Mammogram, left breast, MLO view. 45 y/o patient.
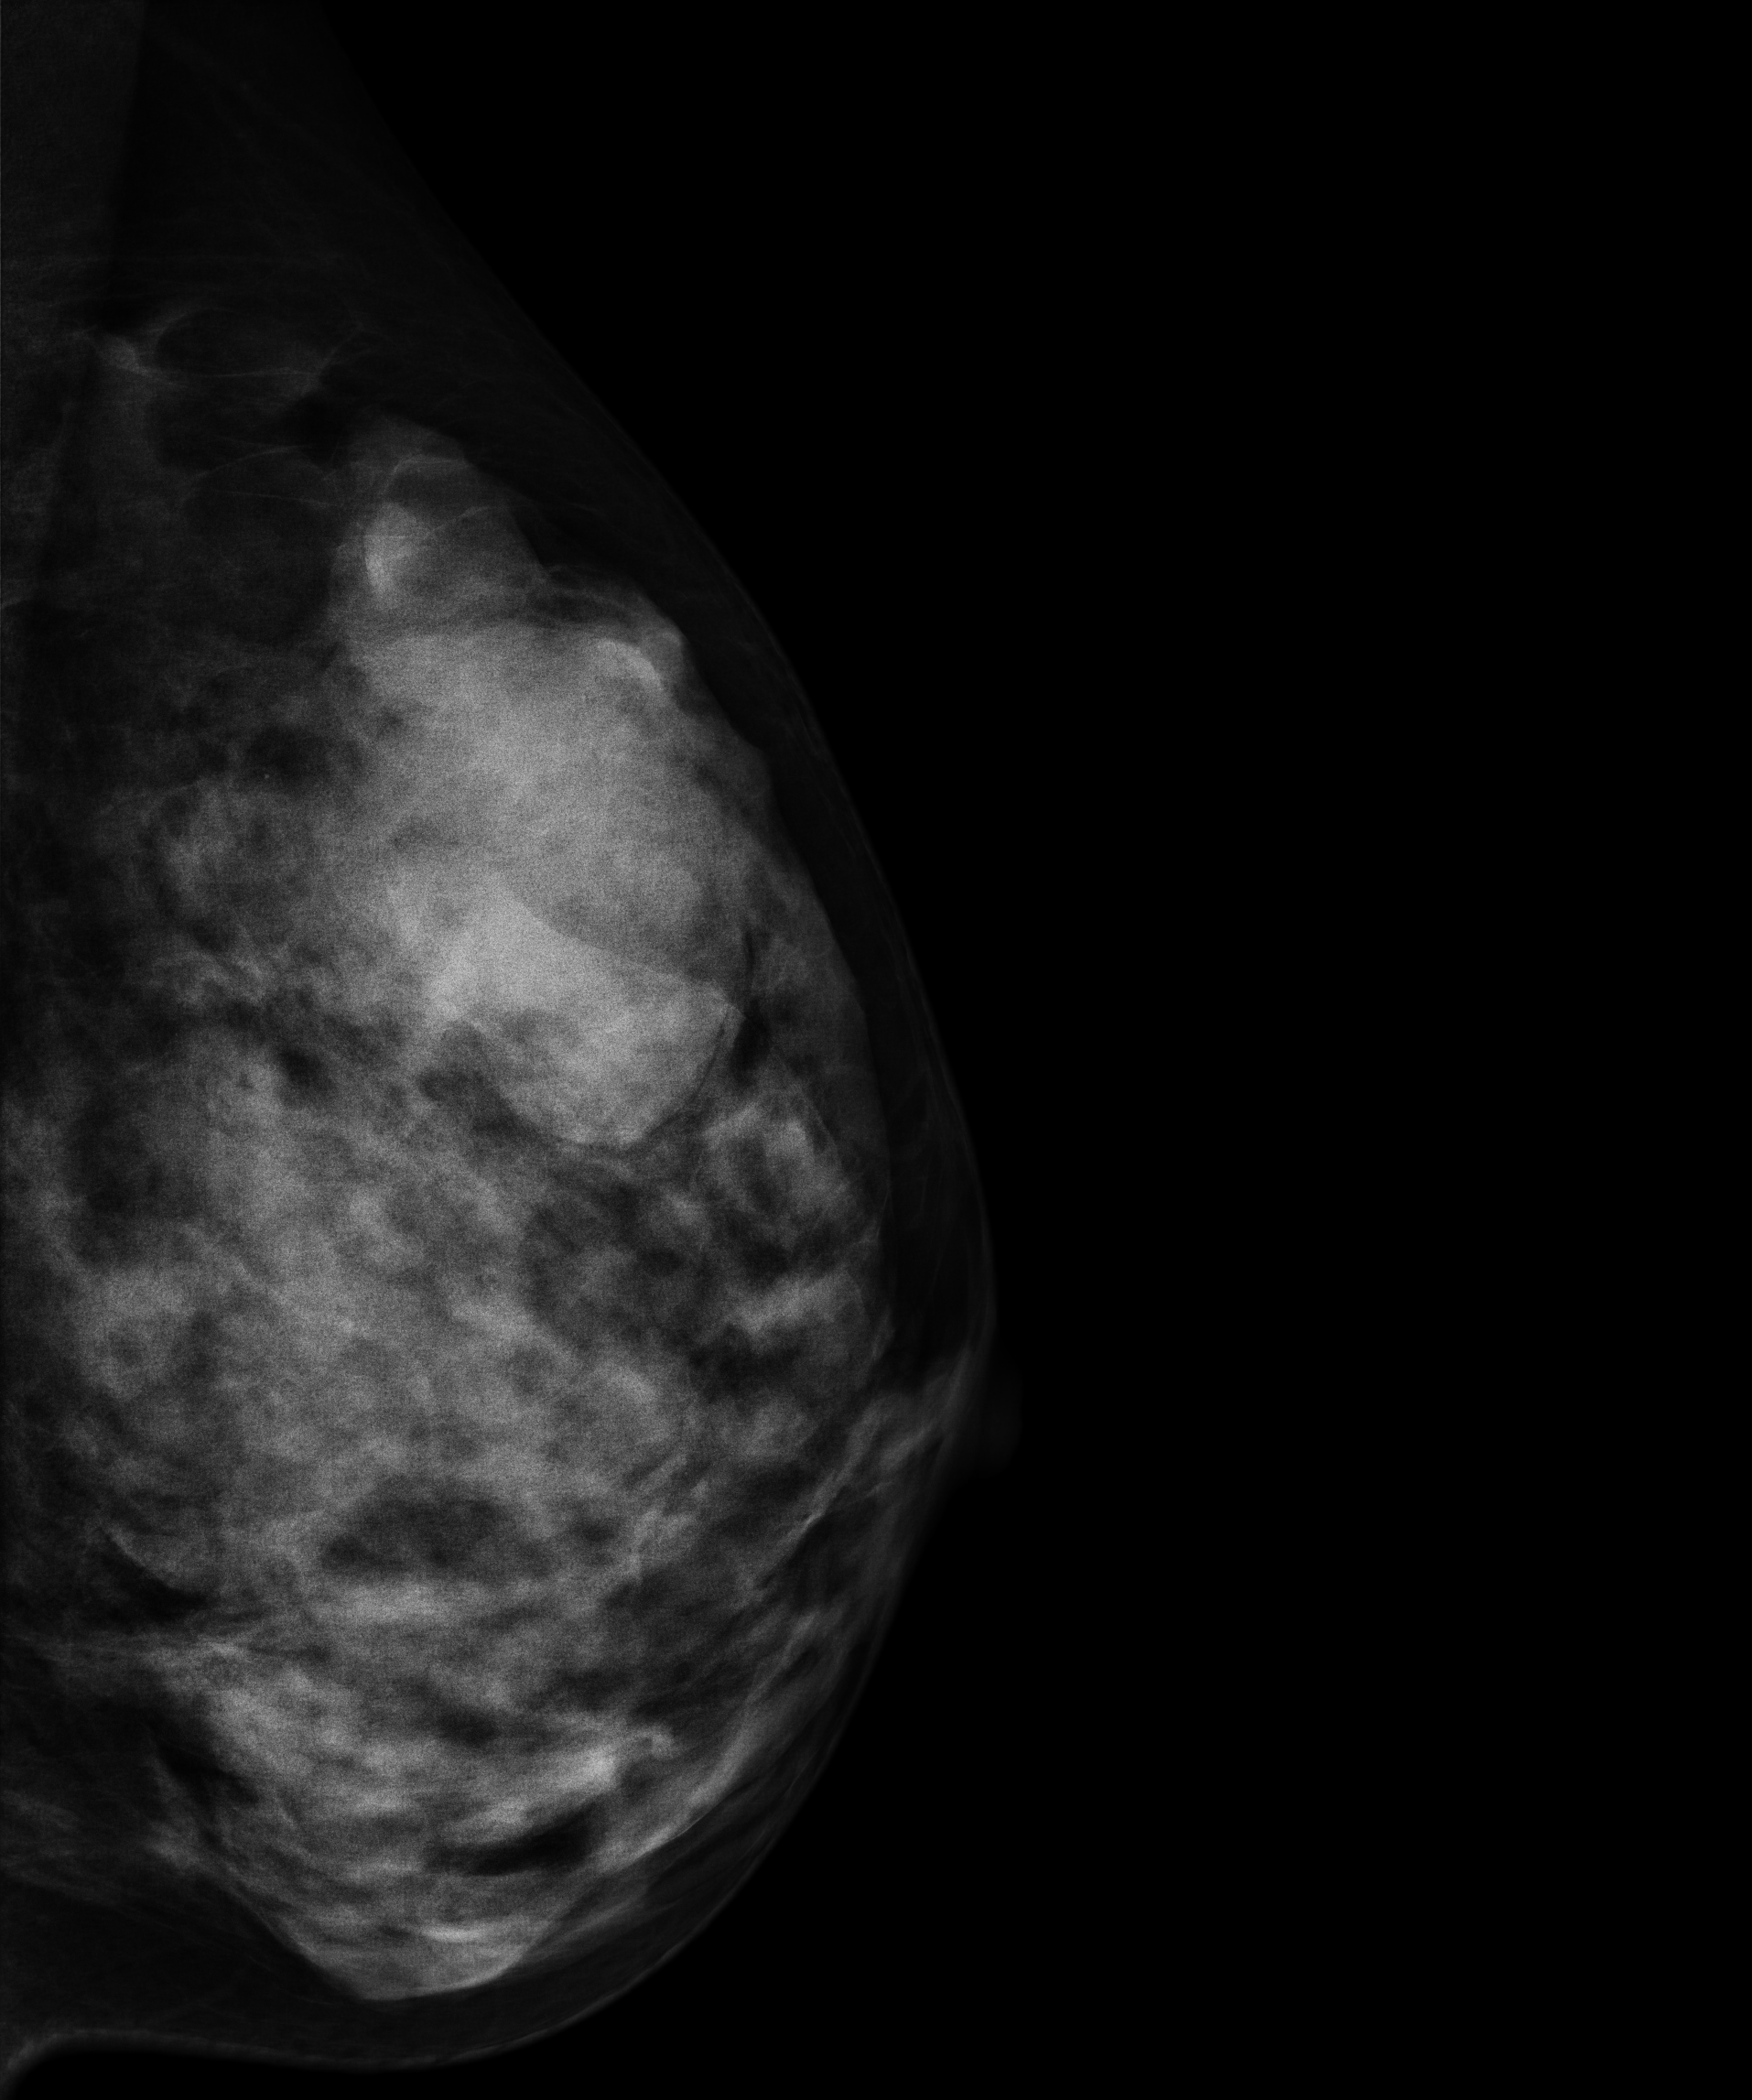
This breast has a mass, histologically confirmed benign.